Right-breast mammogram, medio-lateral oblique. 33-year-old patient.
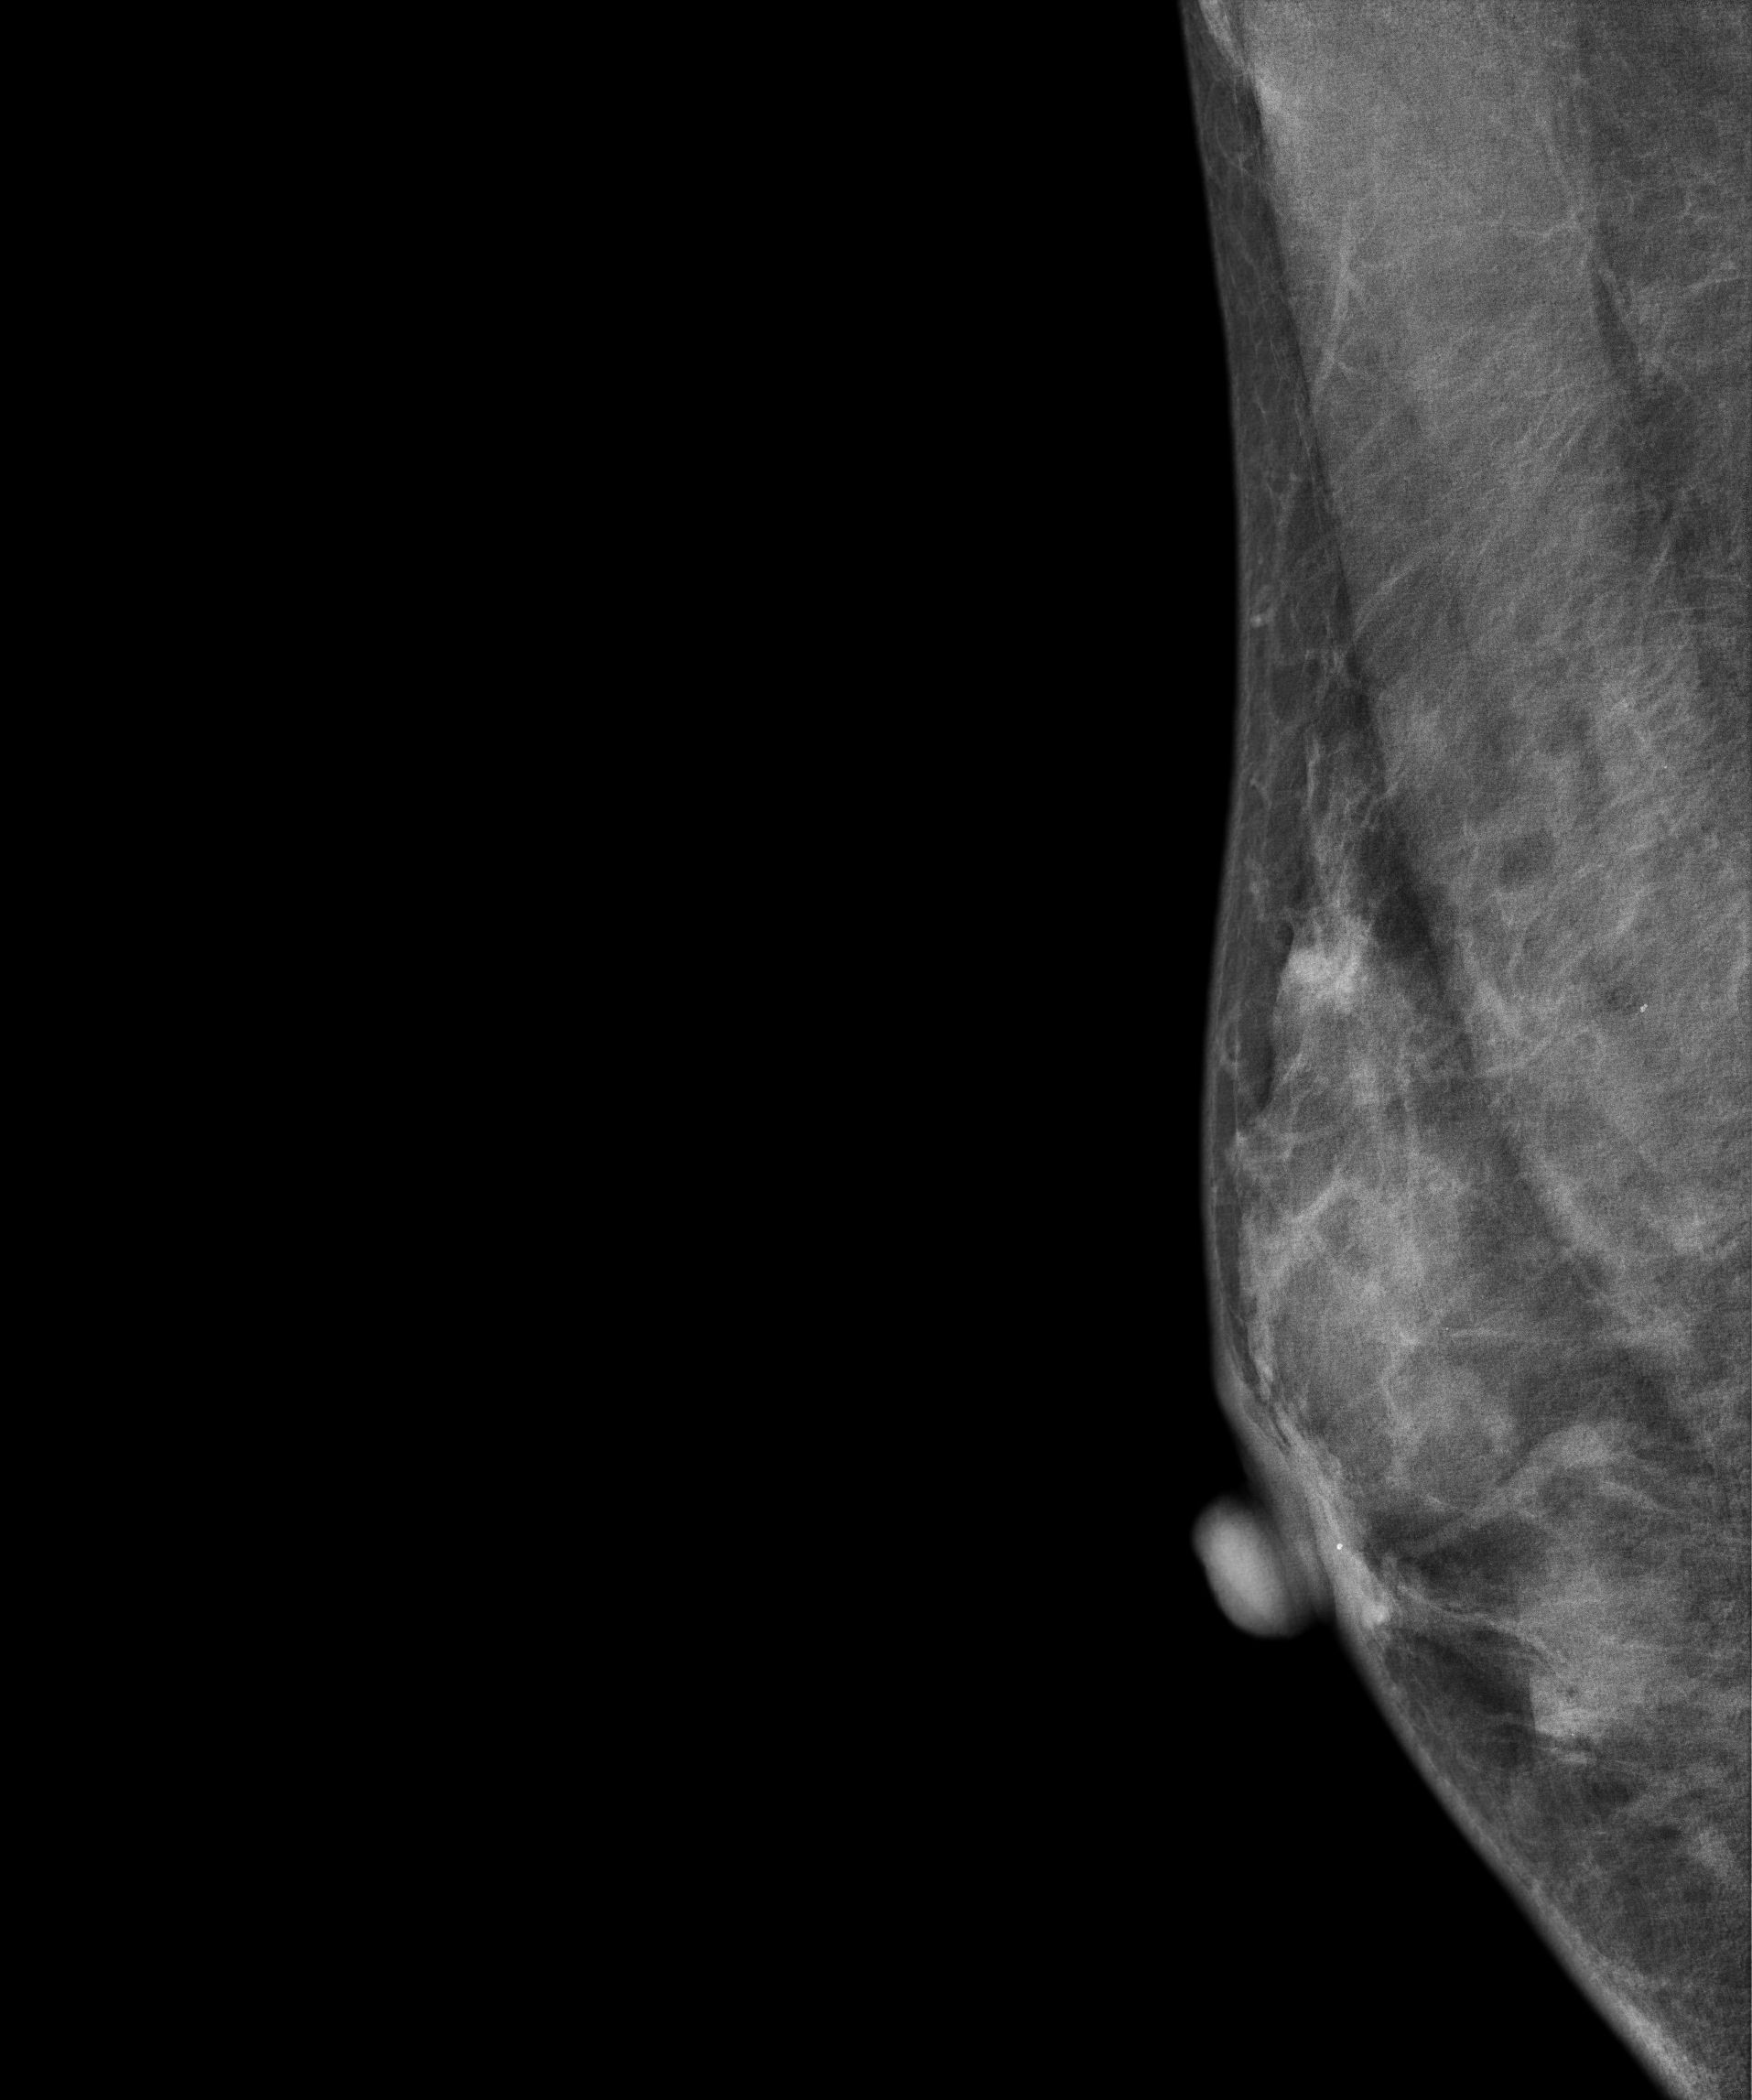
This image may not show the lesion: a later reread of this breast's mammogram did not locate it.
This breast has a mass, biopsy-proven benign.